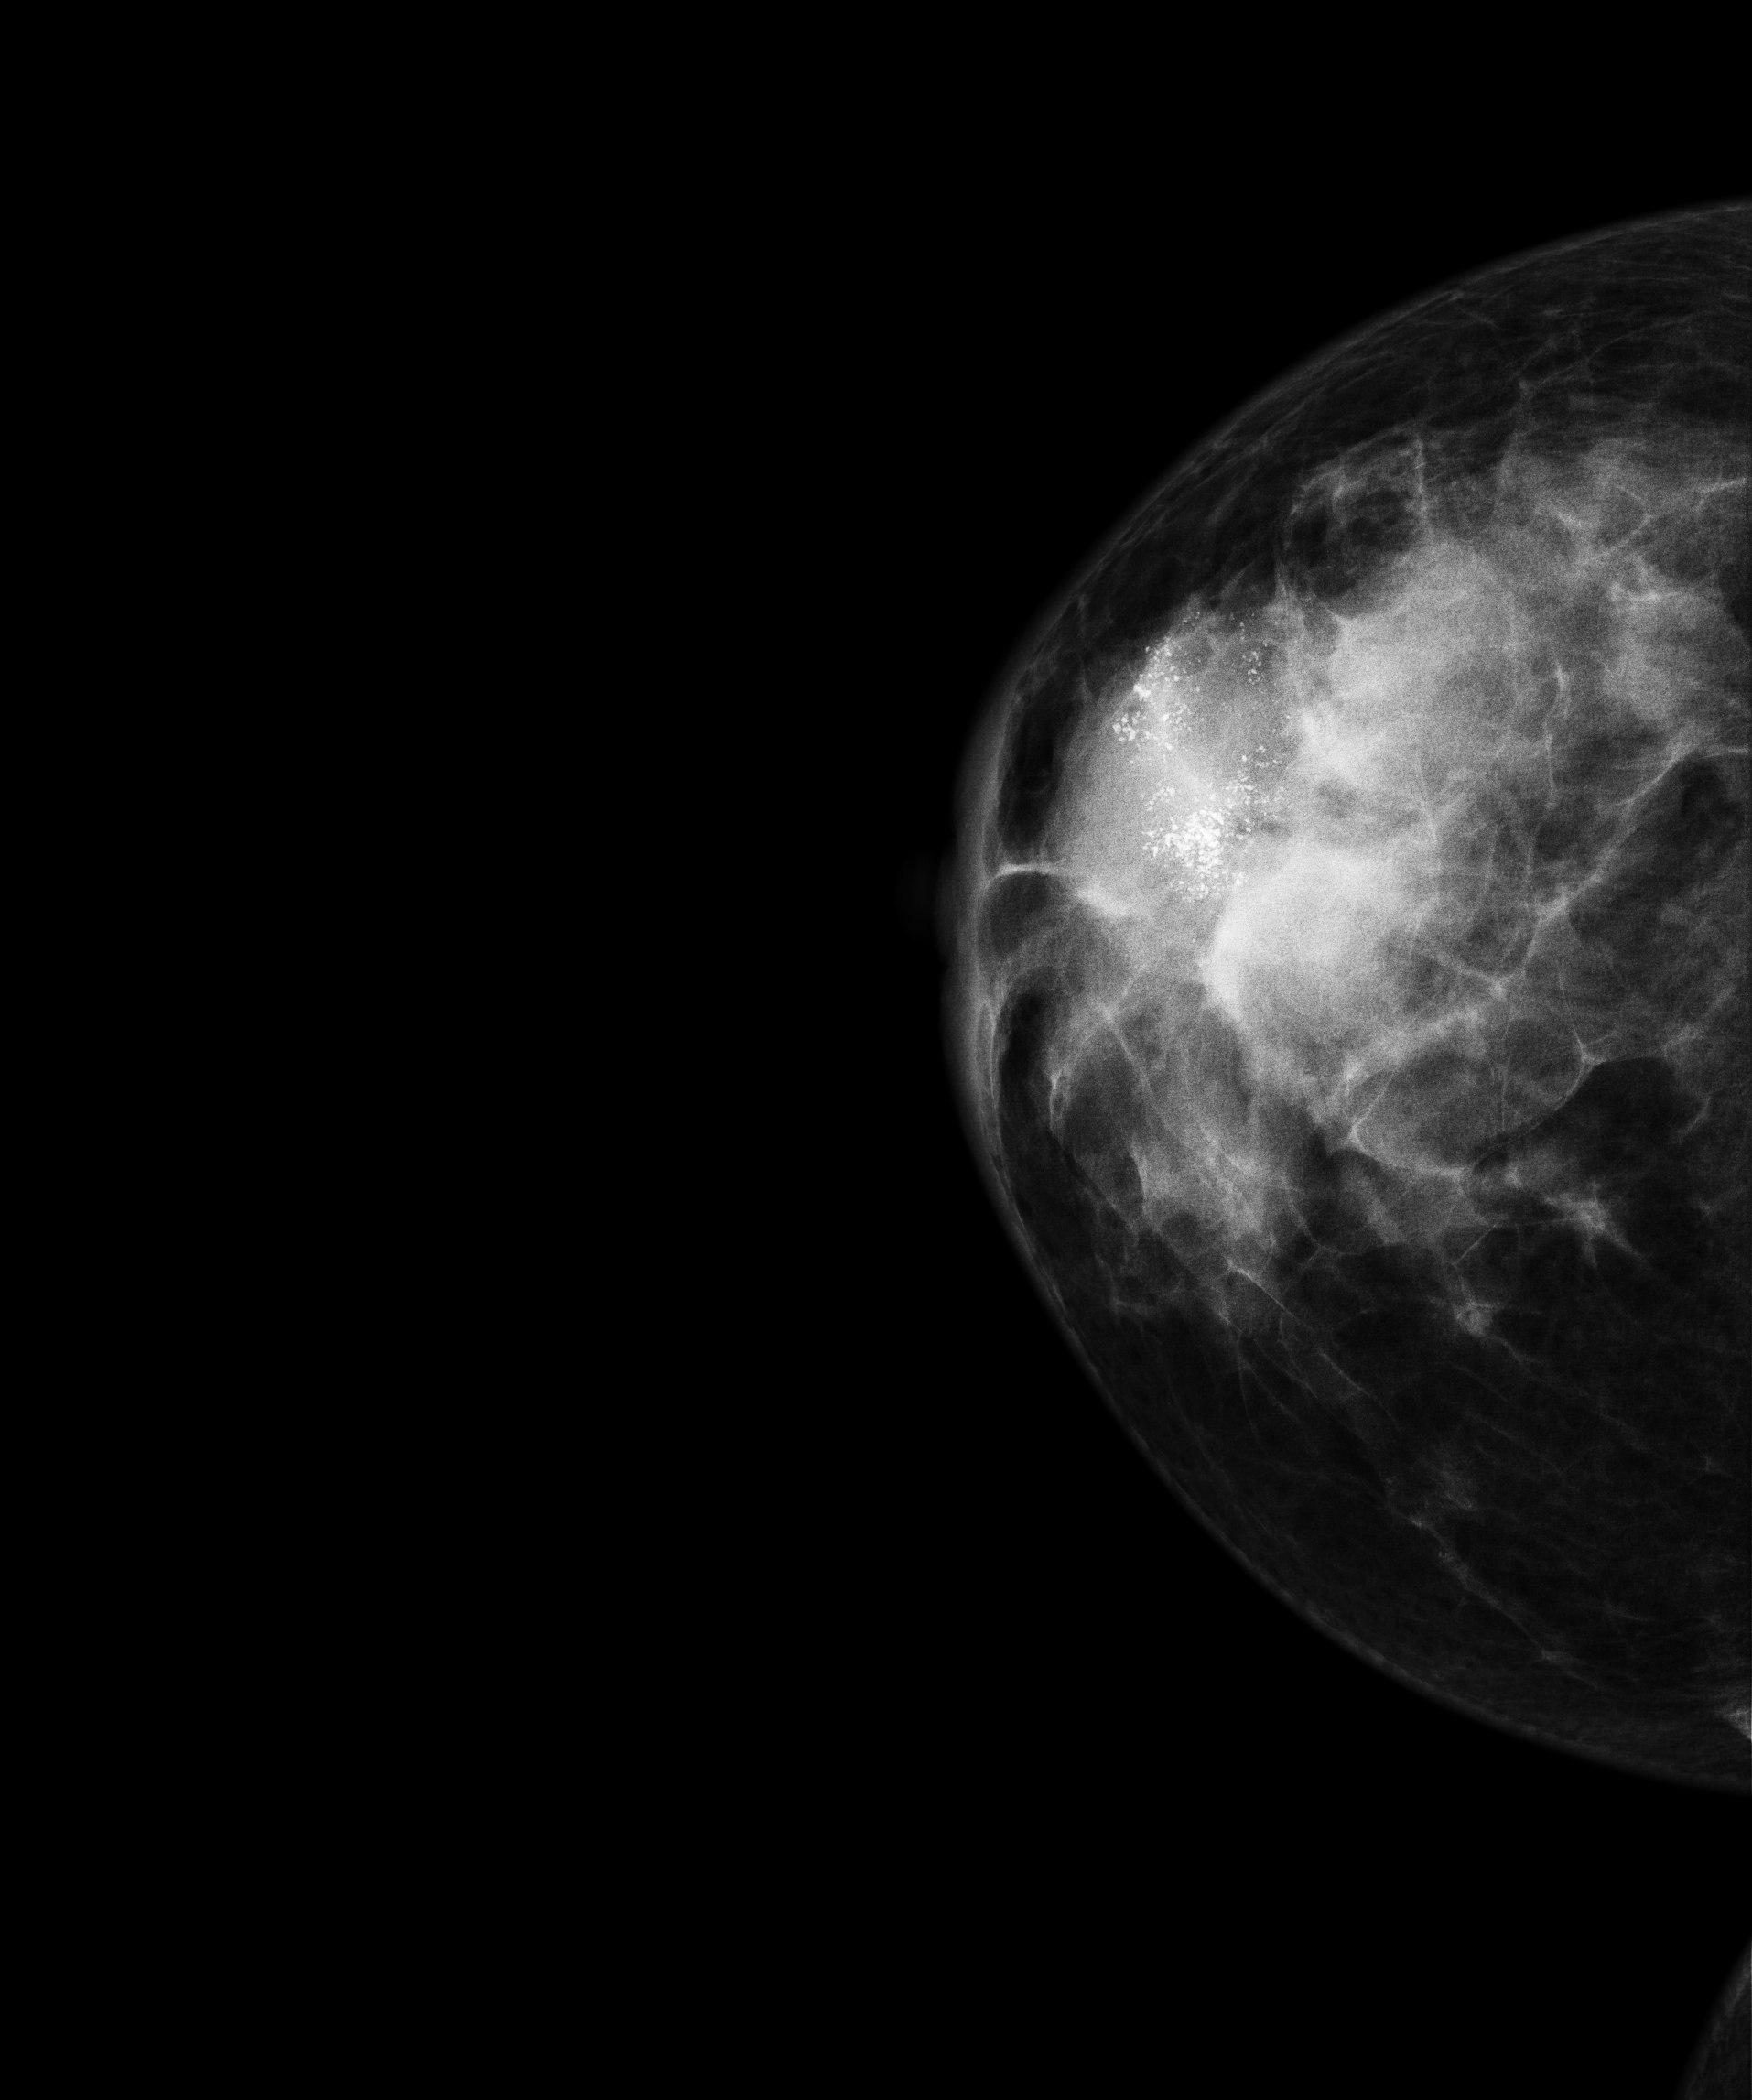
Right-breast mammogram, cranio-caudal. 49 y/o patient.
This breast has a mass and calcifications, pathology-confirmed malignant.